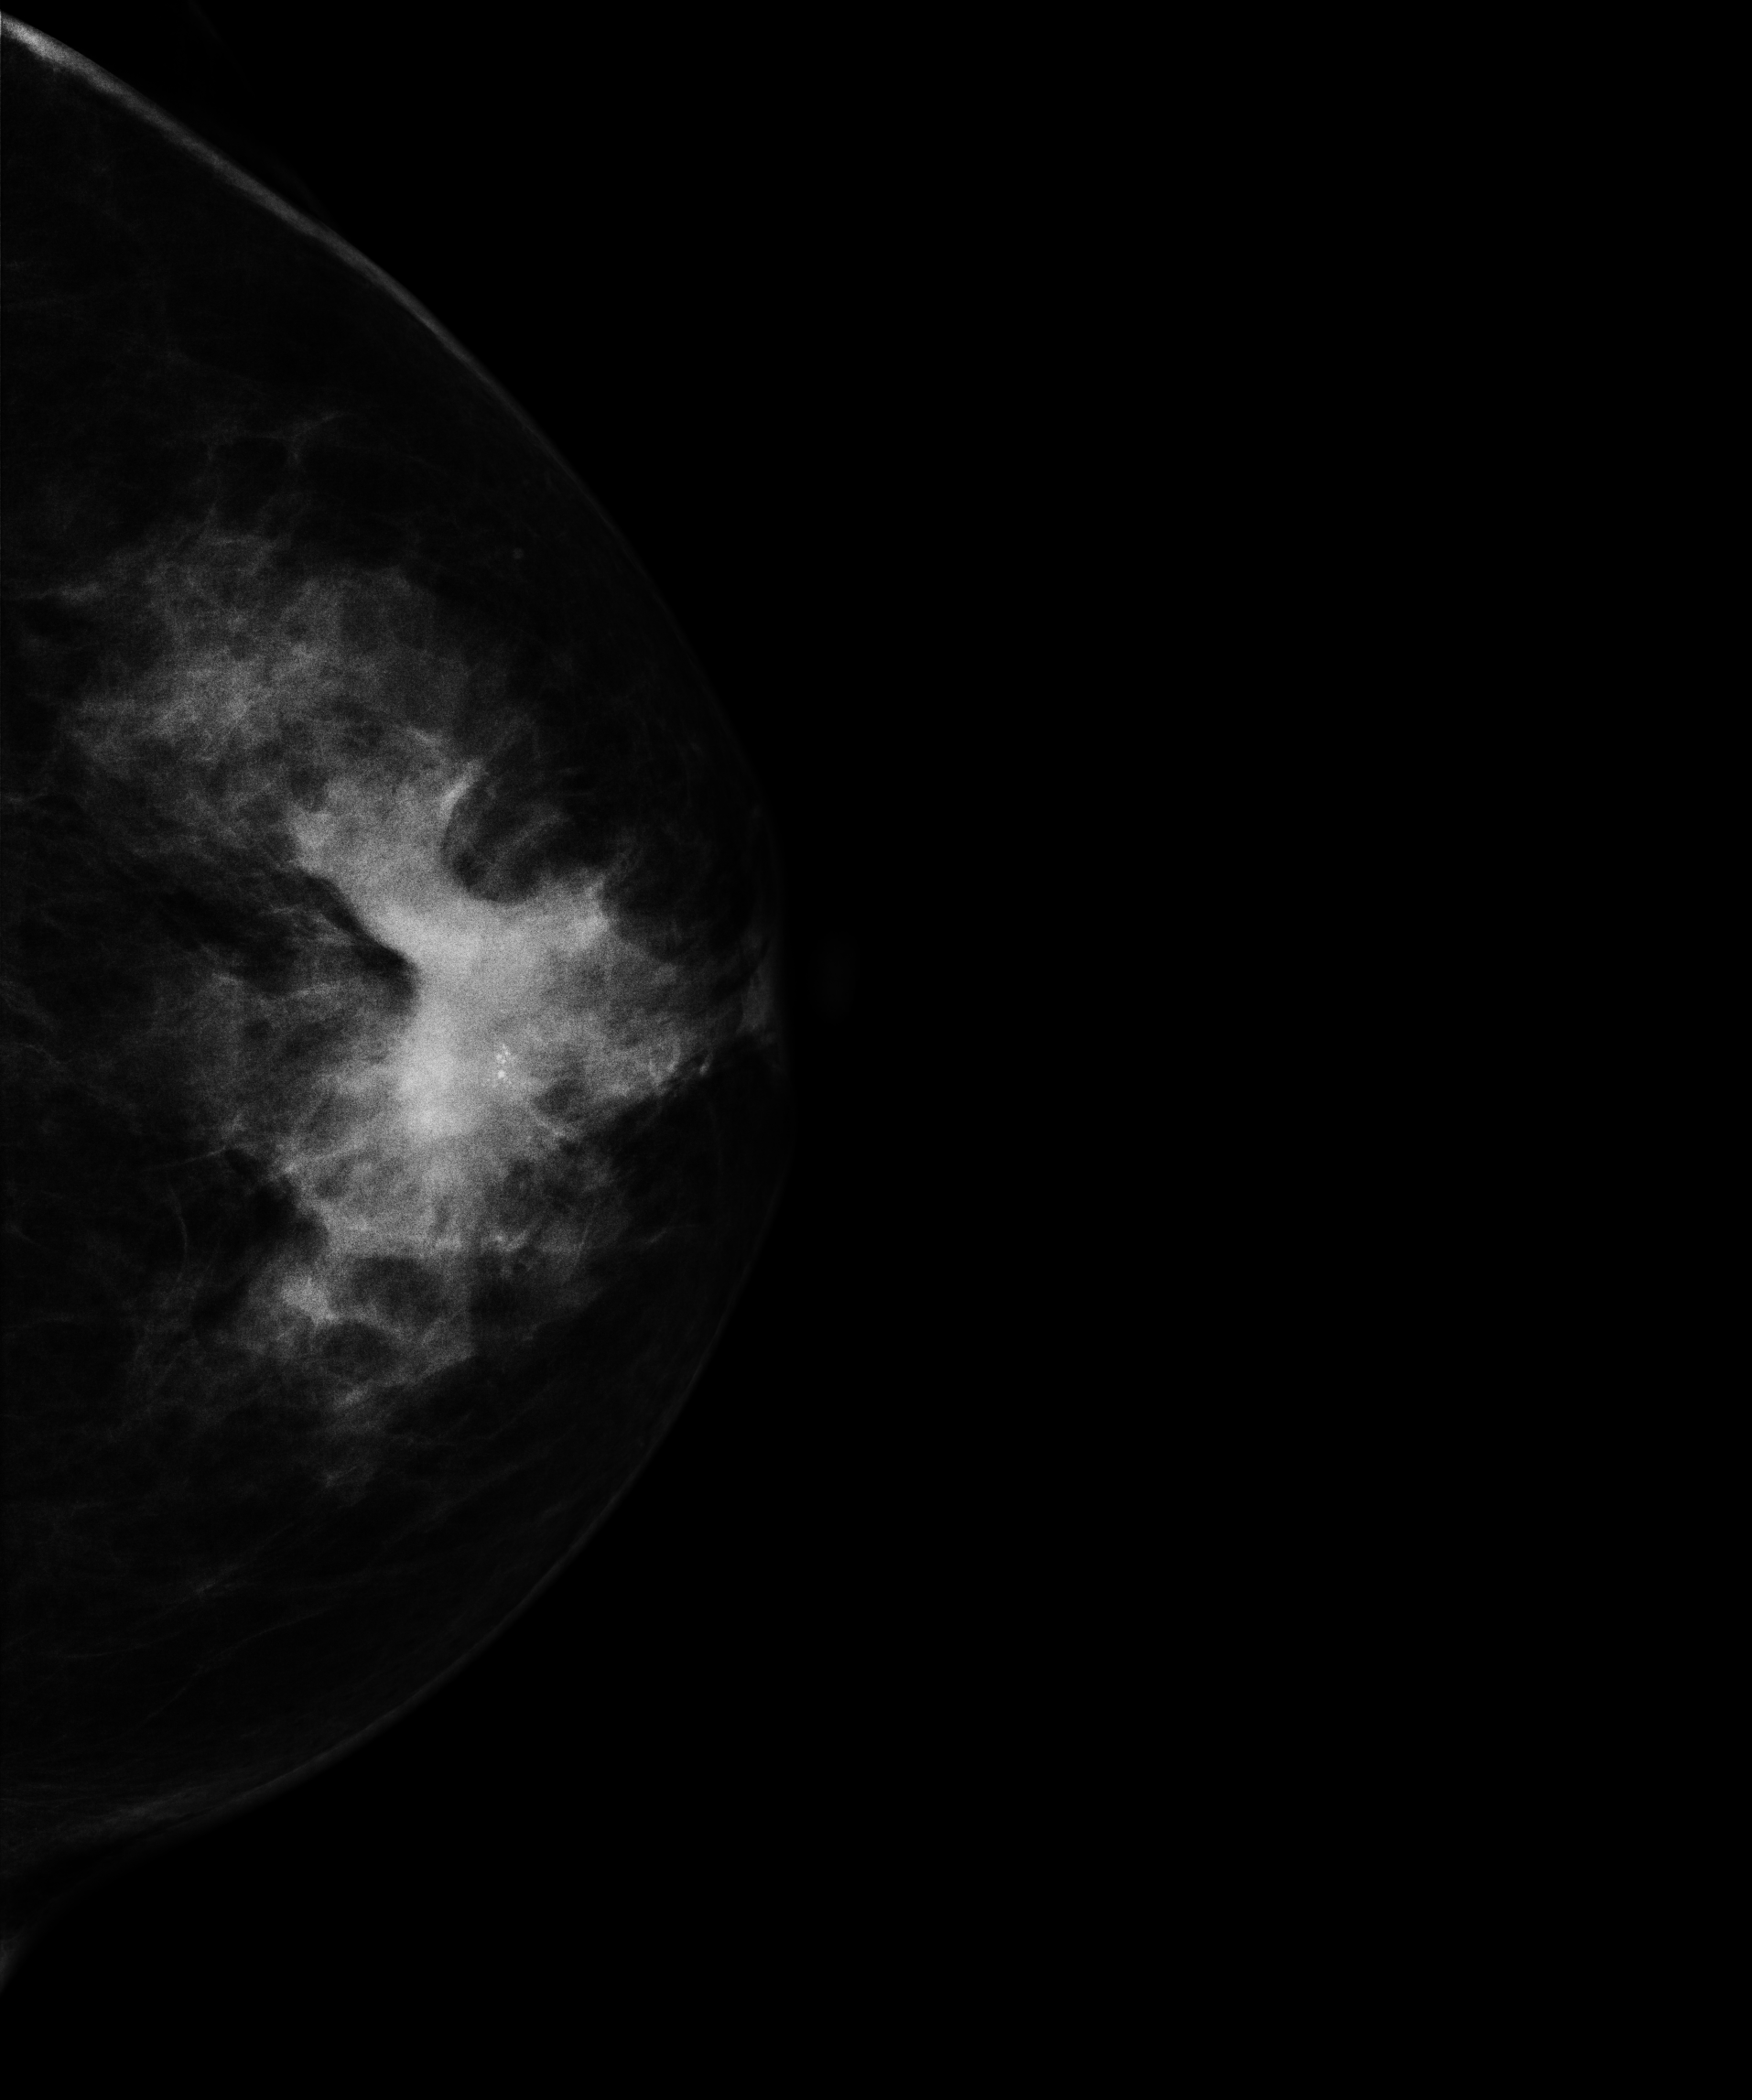
CC mammogram of the left breast. 51-year-old patient.
This breast has a mass and calcifications, histologically confirmed malignant. Molecular subtype: luminal B.